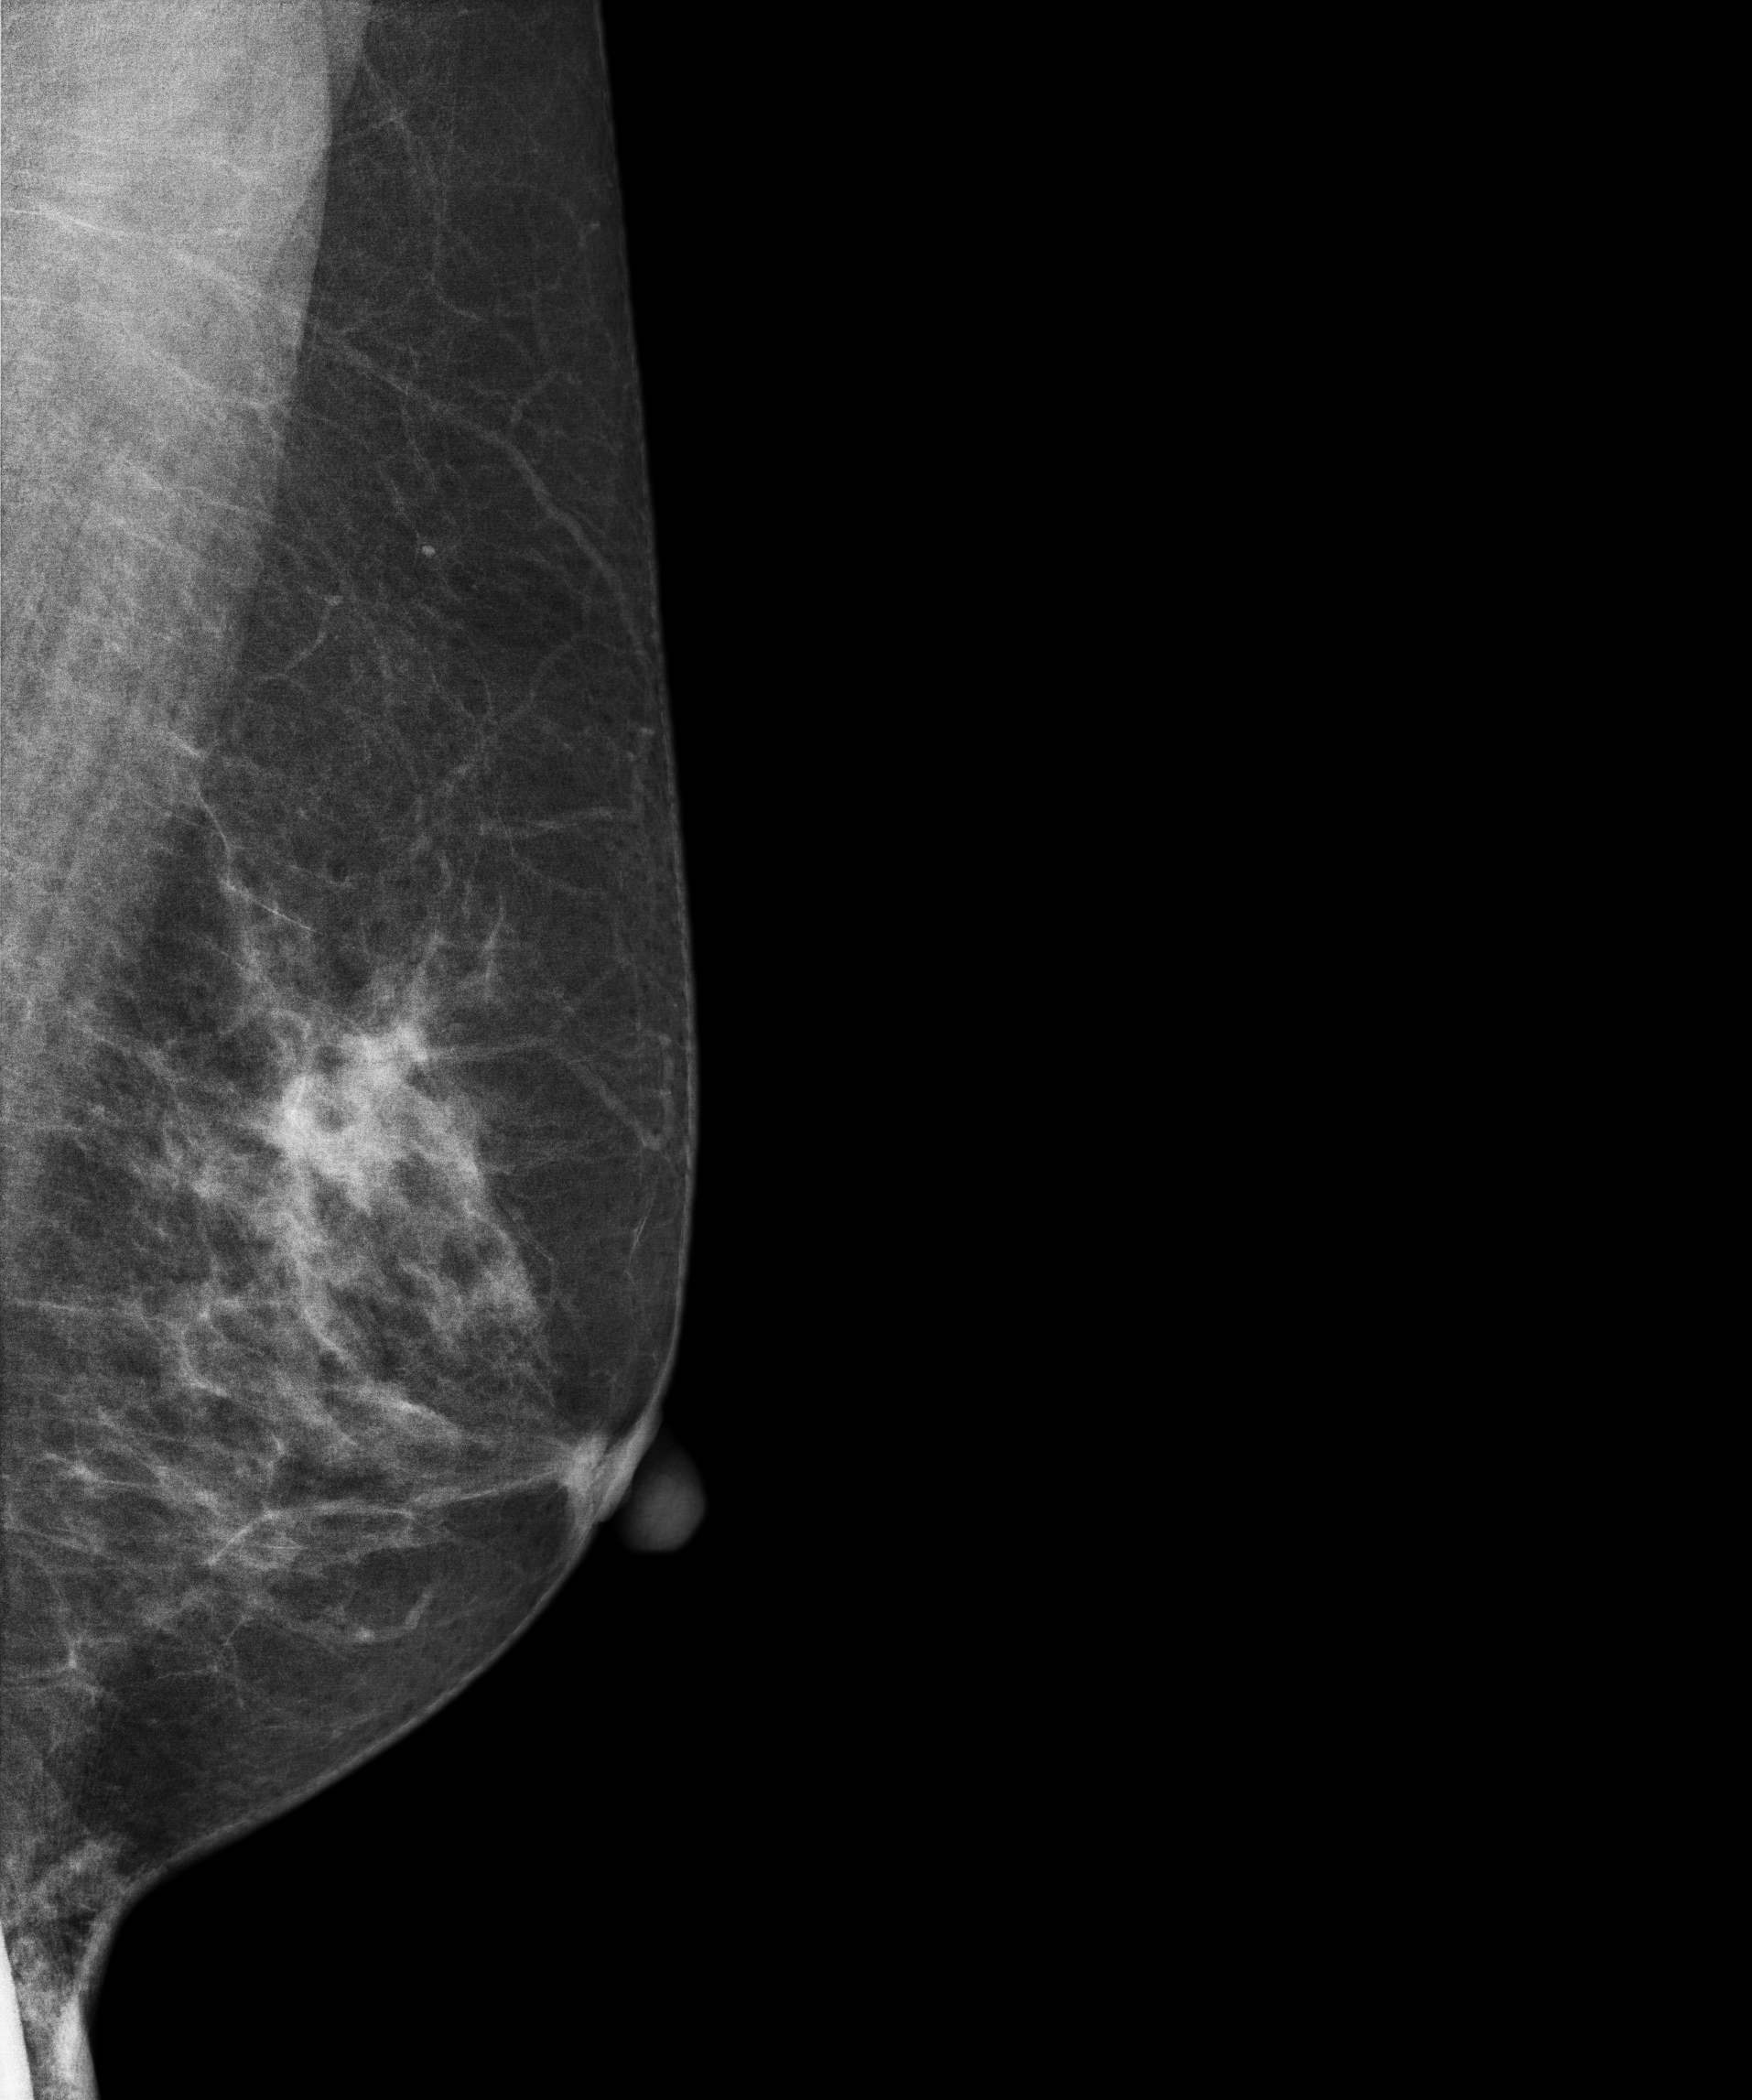
Mammogram, left breast, MLO view. 62 y/o patient.
Contralateral breast — no documented abnormality on this side.